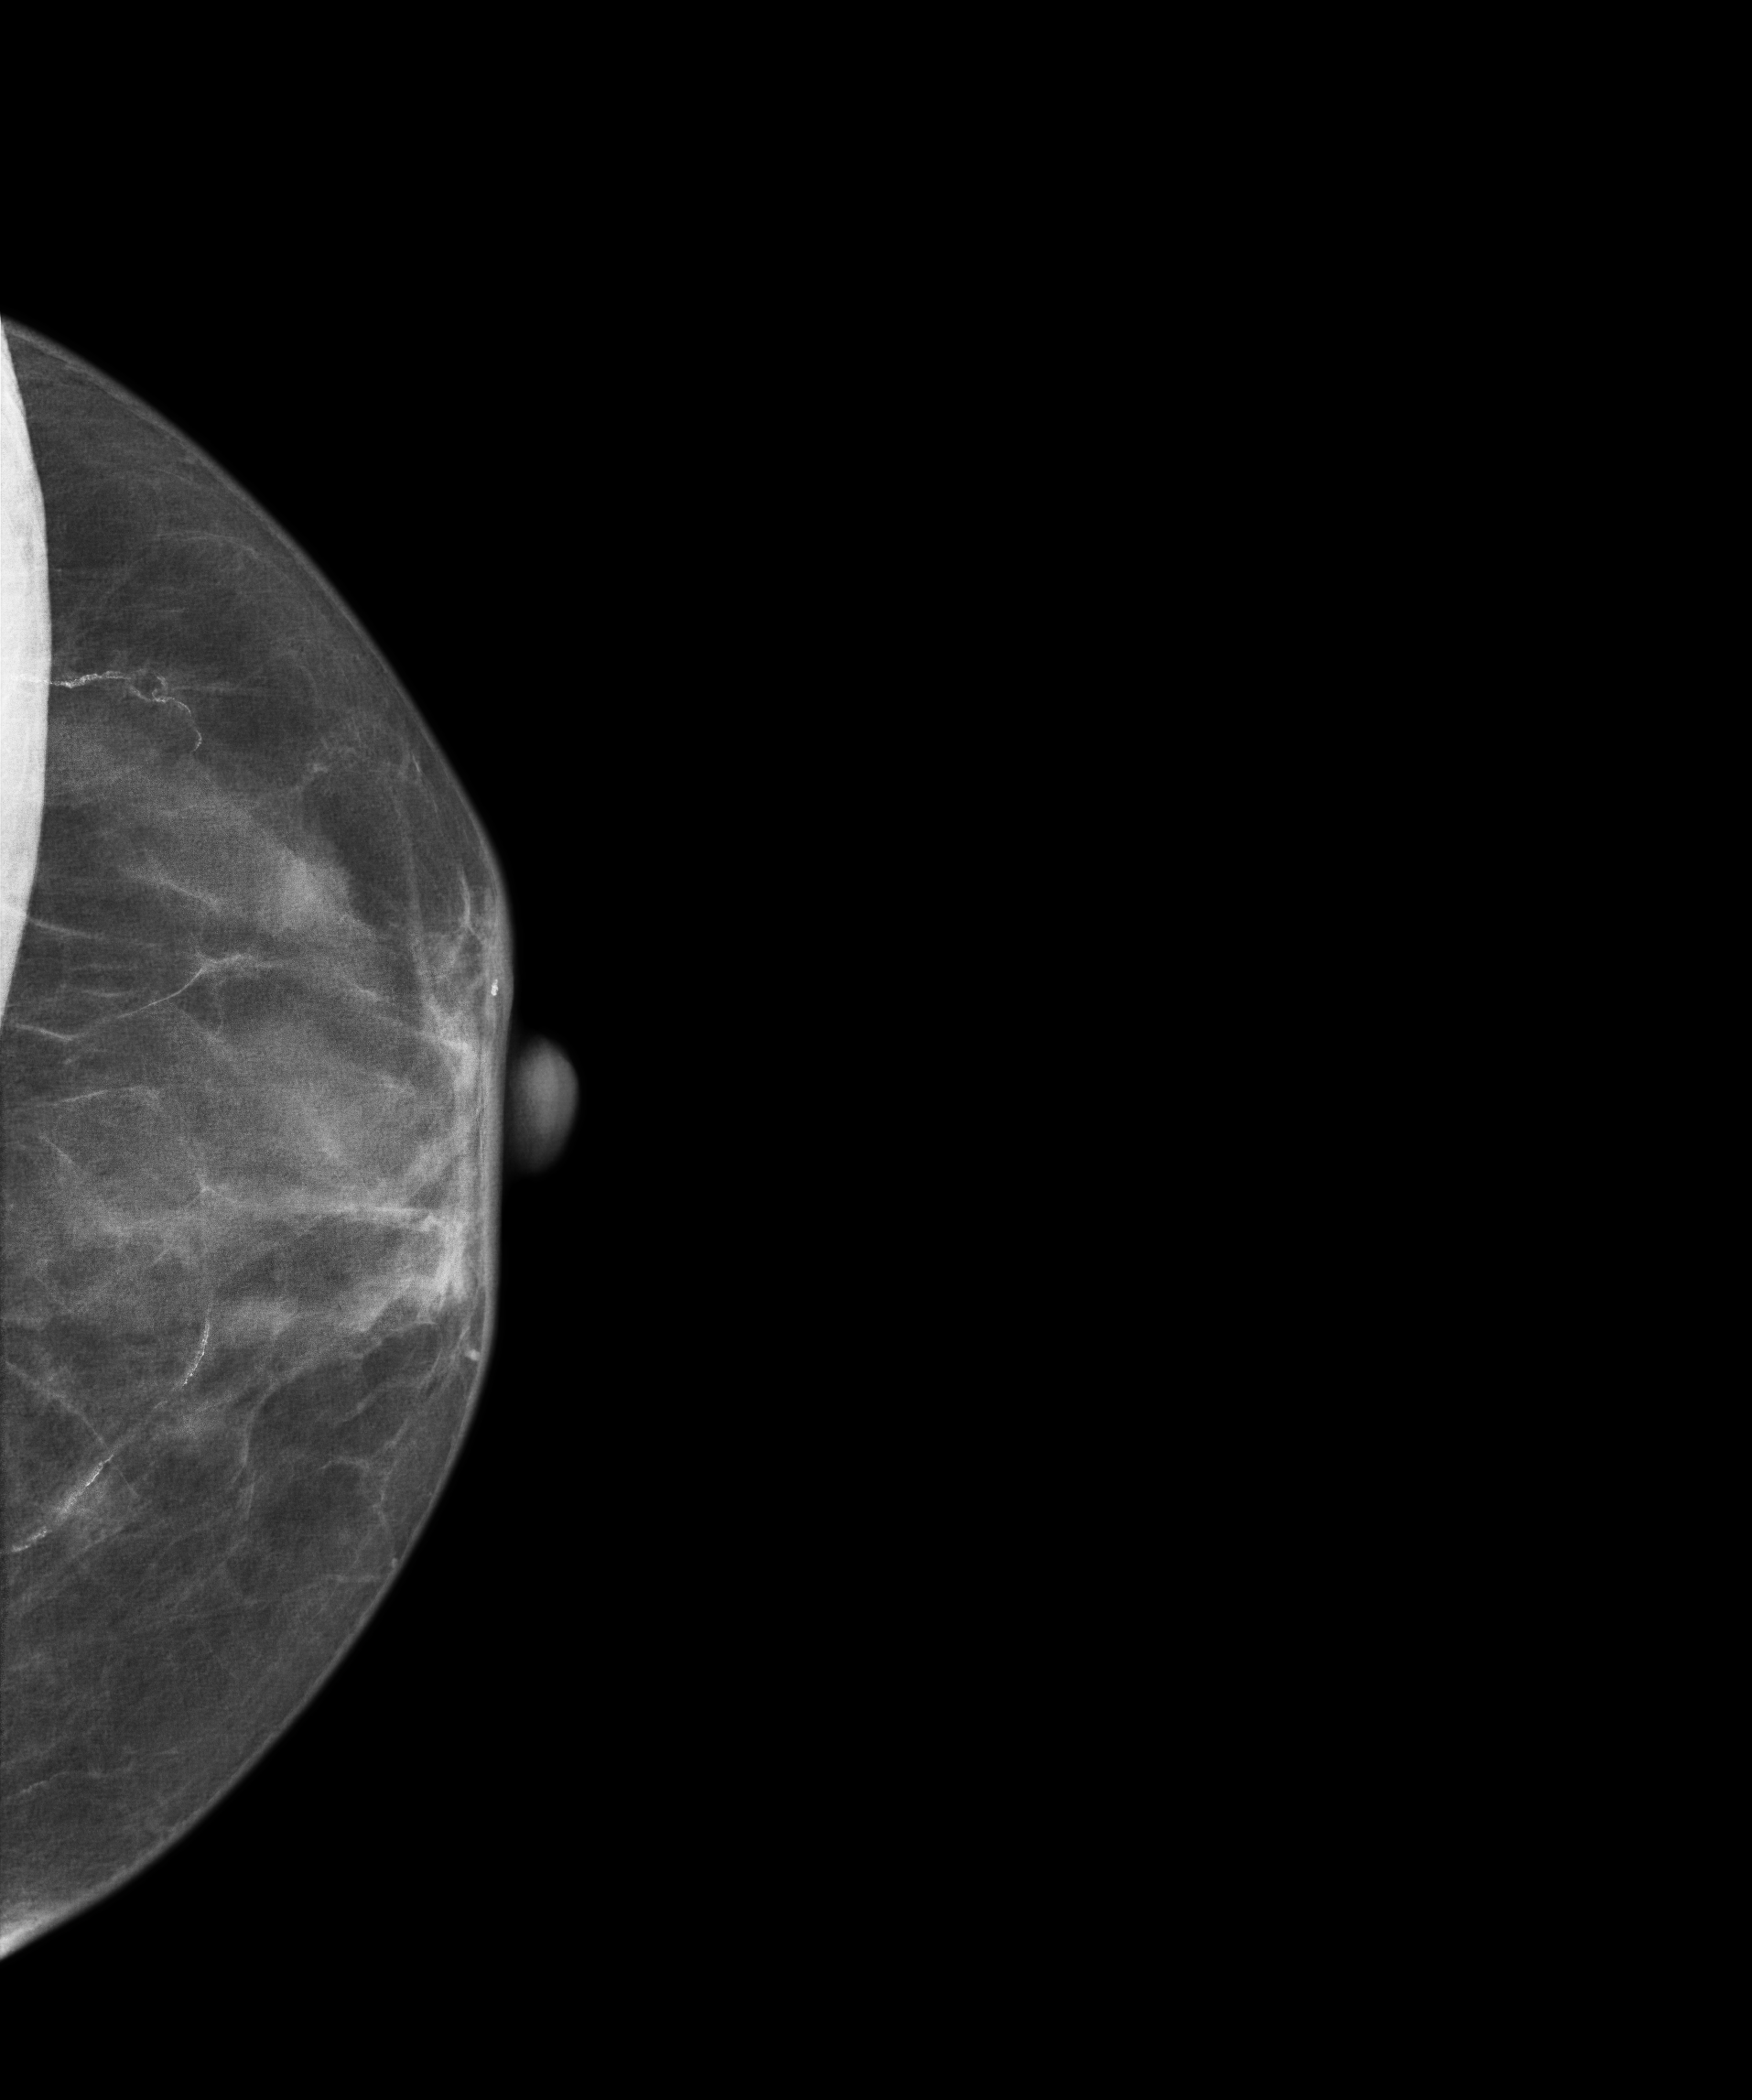
Mammogram, left breast, cranio-caudal view. Patient age 69.
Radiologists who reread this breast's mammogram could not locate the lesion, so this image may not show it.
This breast has calcifications, biopsy-confirmed benign.